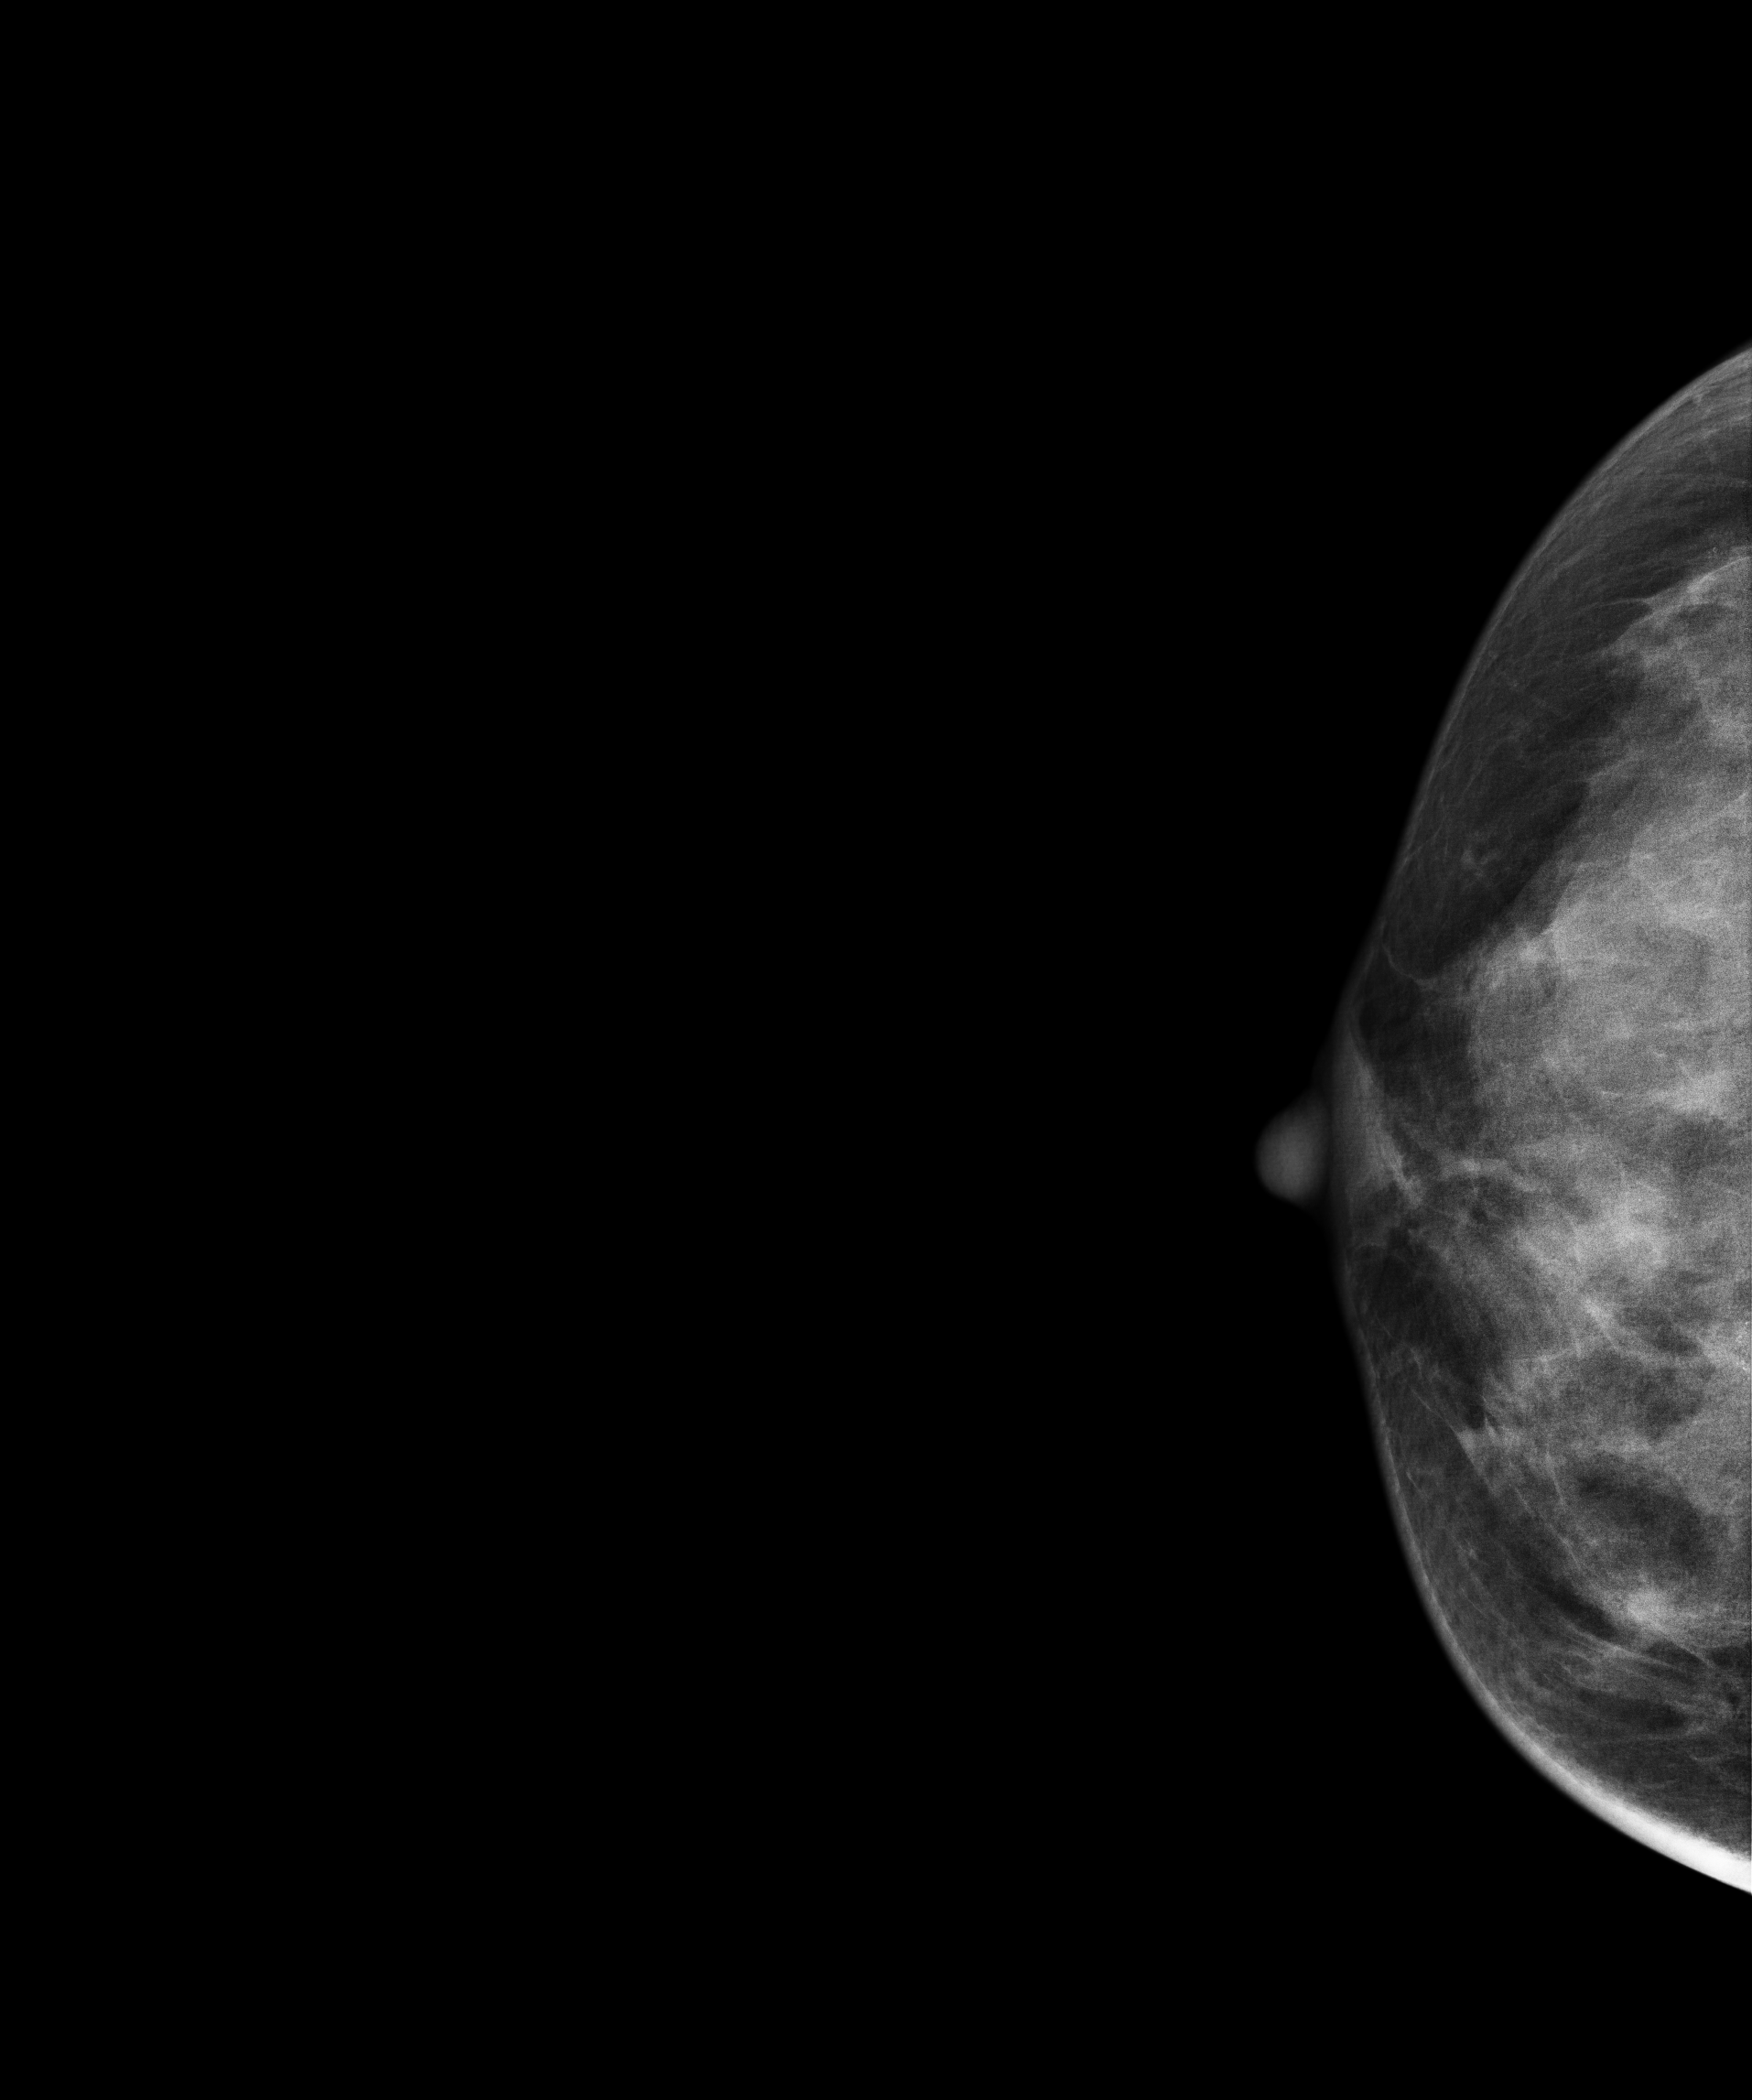
Mammogram, right breast, CC view. Patient age 35.
This breast has calcifications, histologically confirmed malignant. Molecular subtype: HER2-enriched.